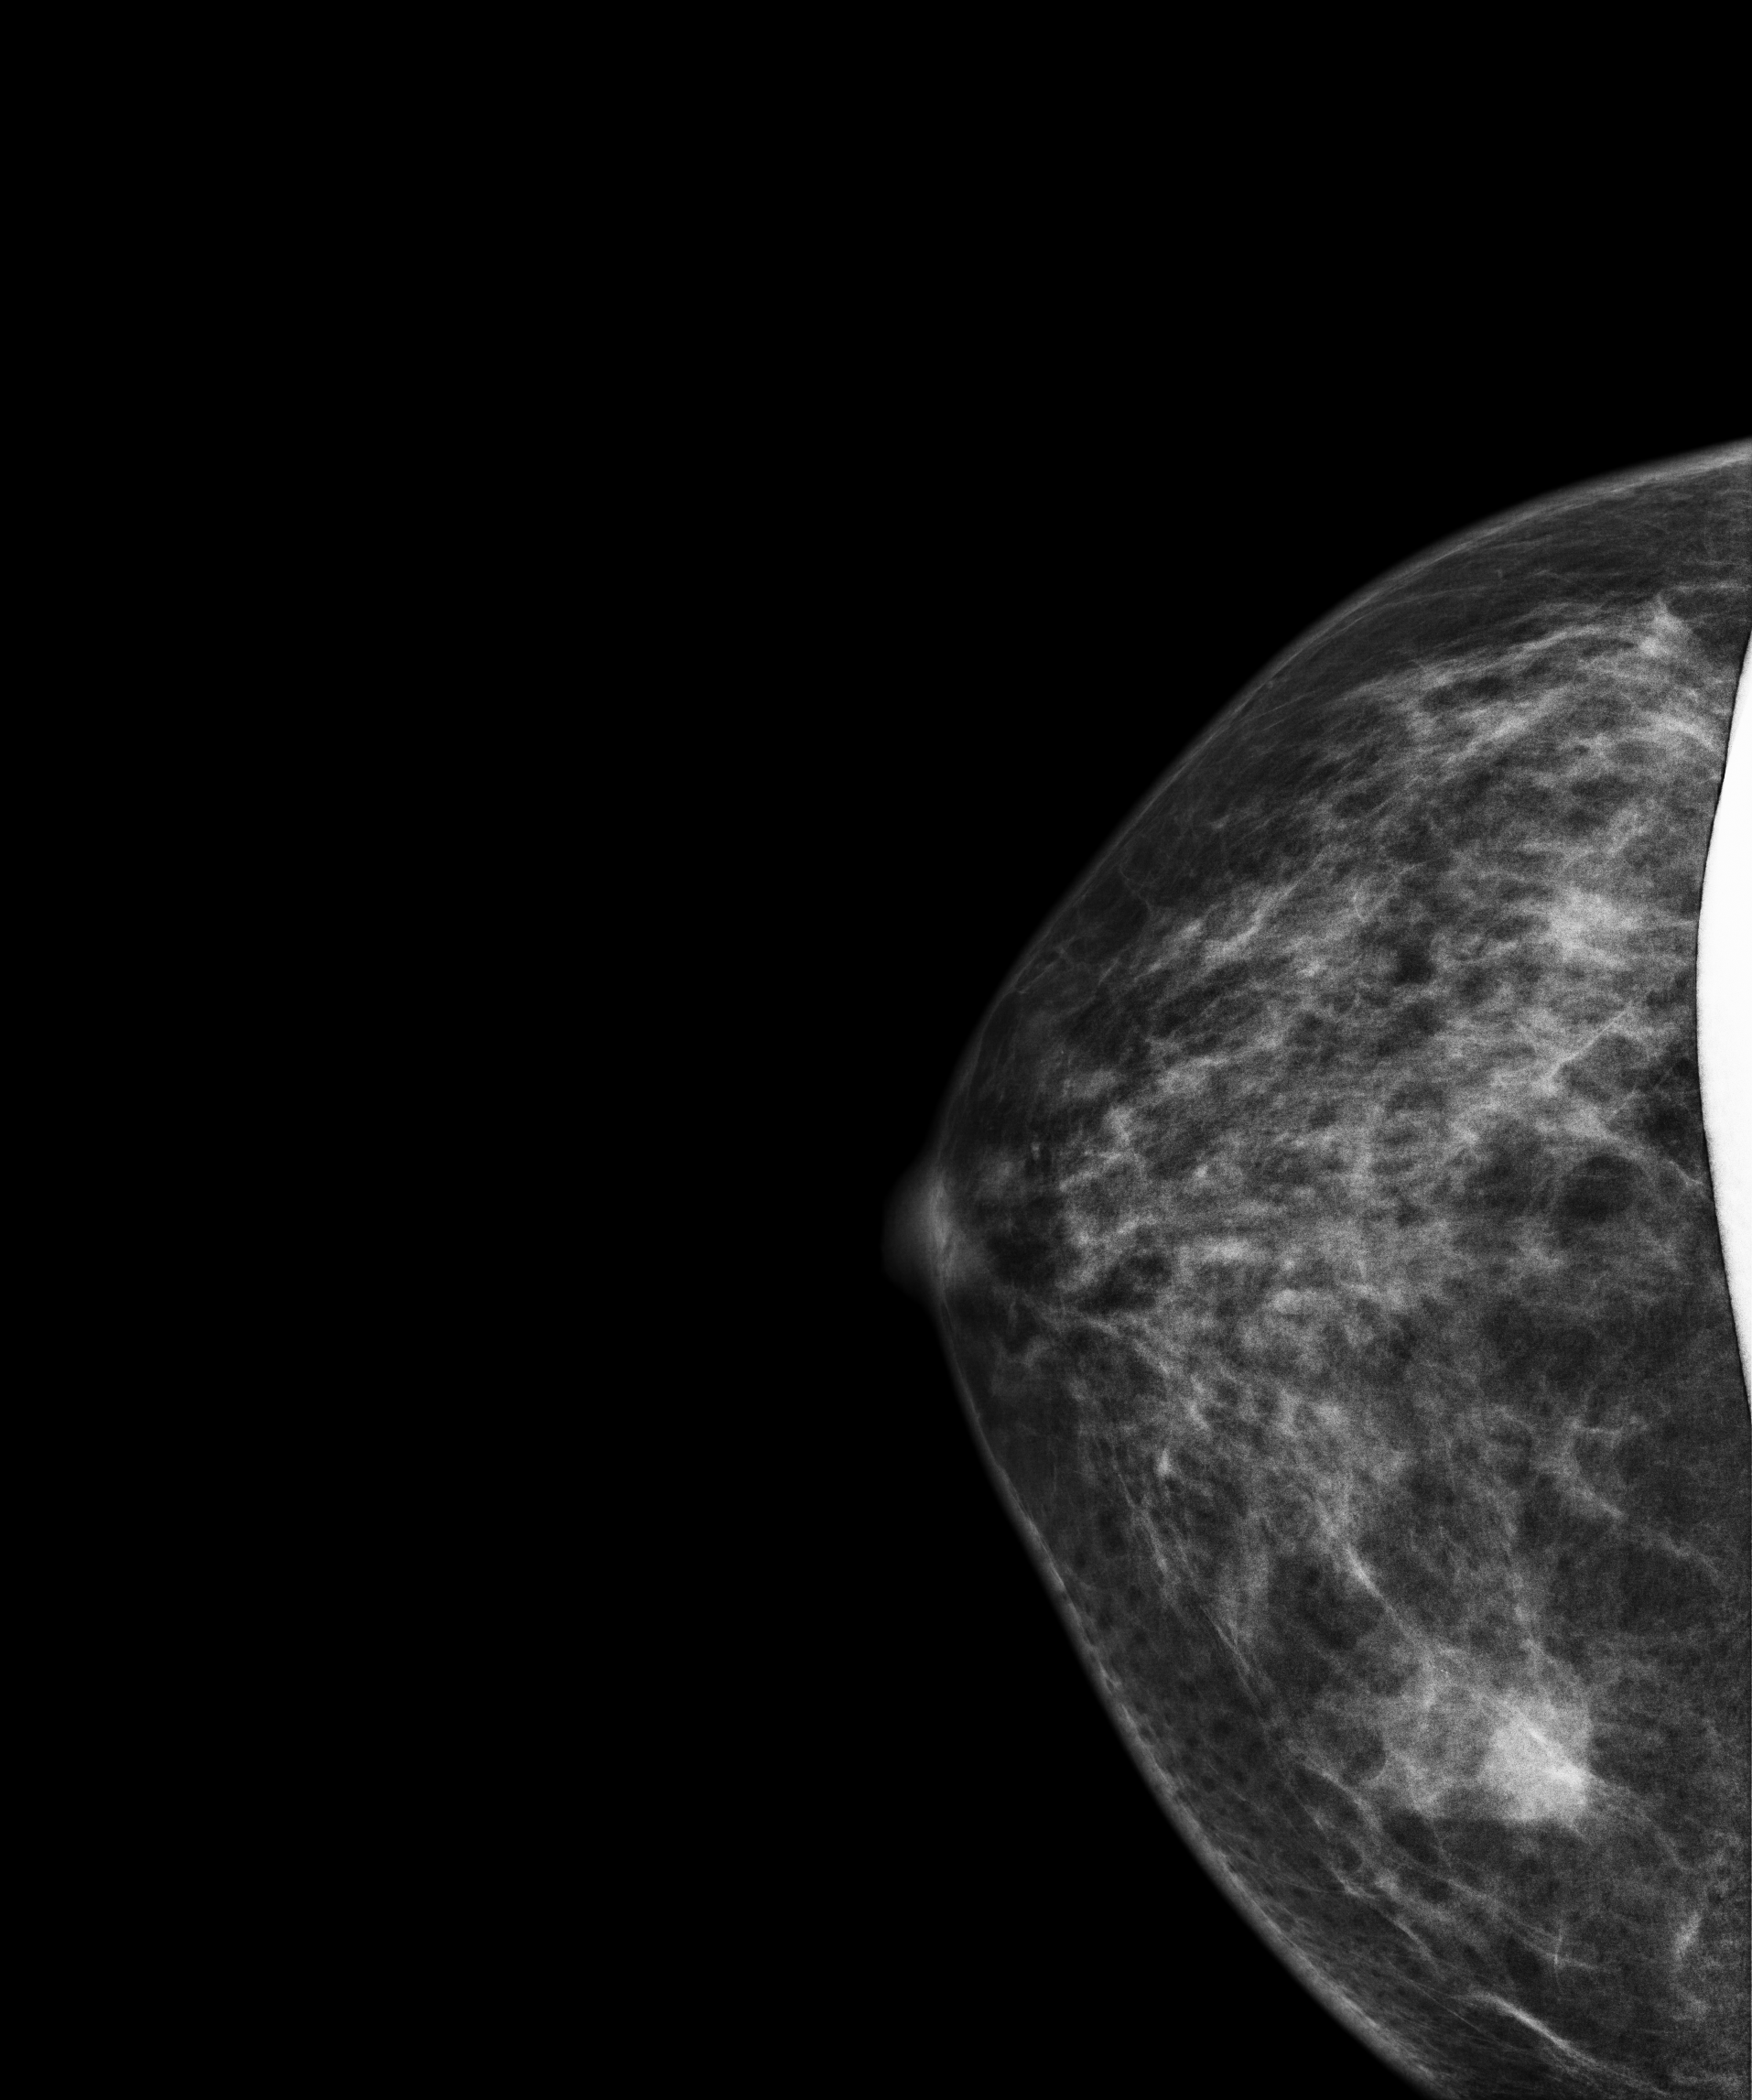
Right-breast mammogram, CC. 39-year-old patient.
This breast has a mass, biopsy-proven malignant.